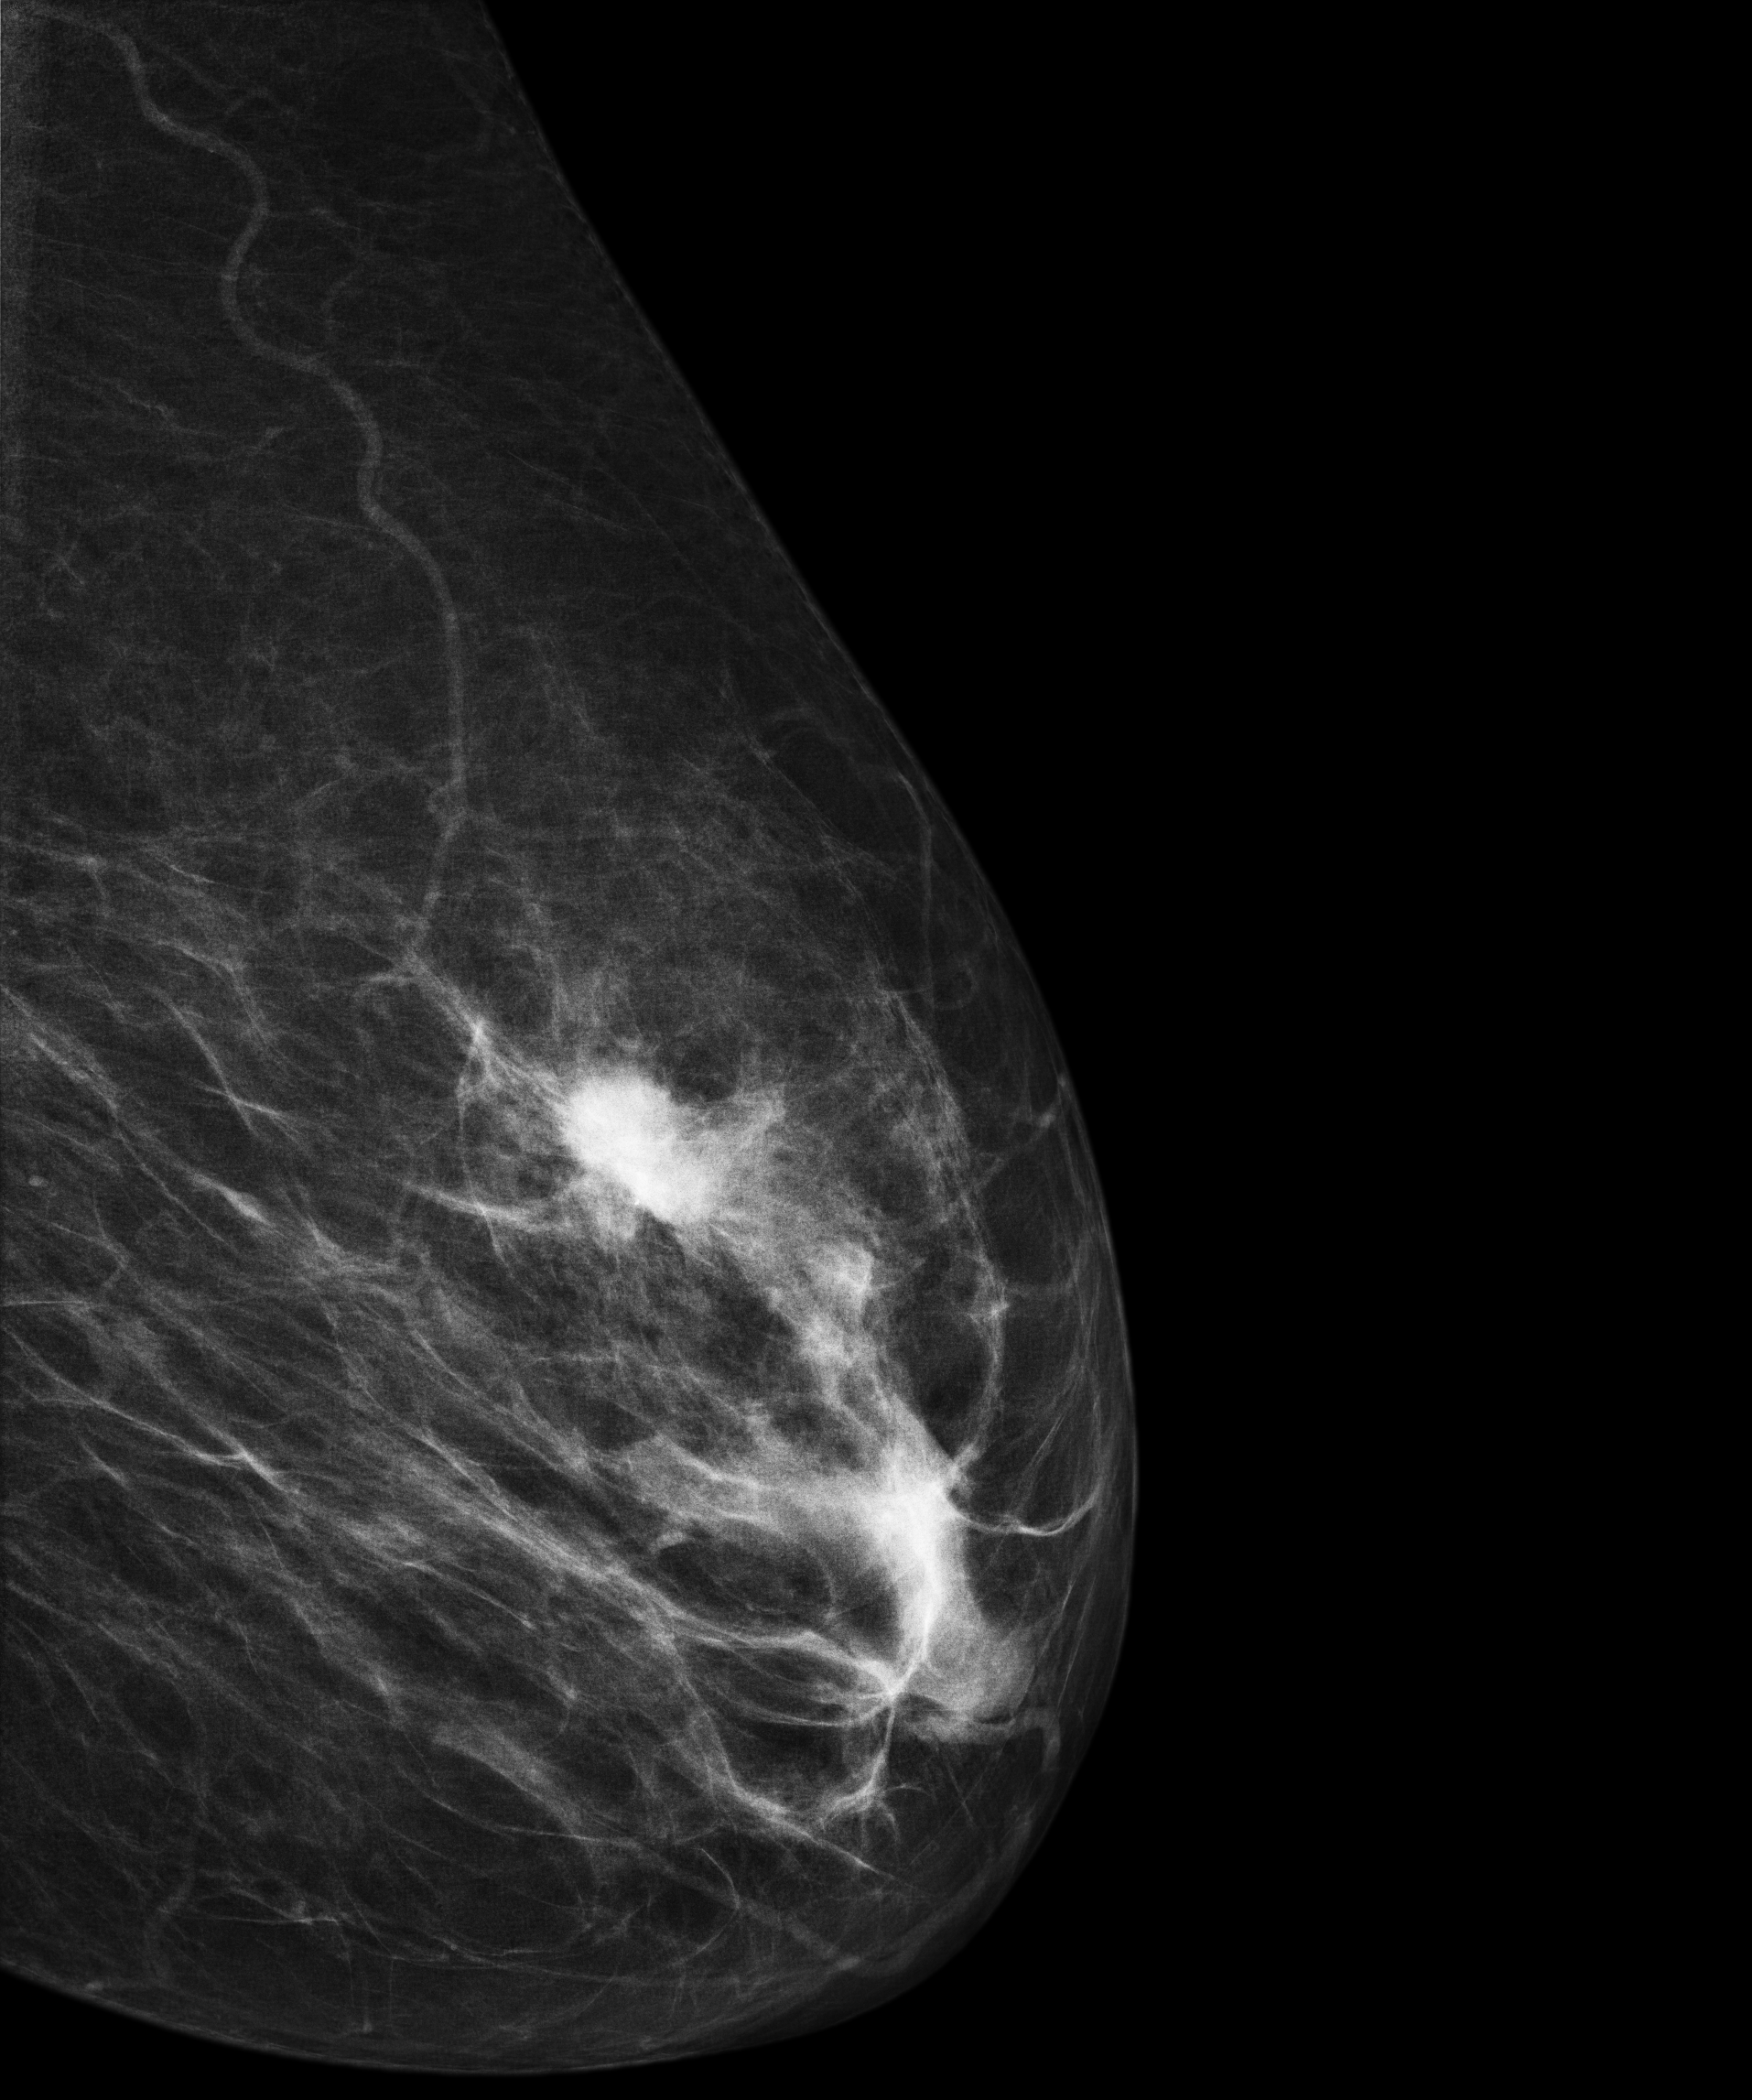
Left-breast mammogram, medio-lateral oblique. 71-year-old patient.
This breast has a mass, histologically confirmed malignant.